Mammogram, right breast, CC view. 28-year-old patient.
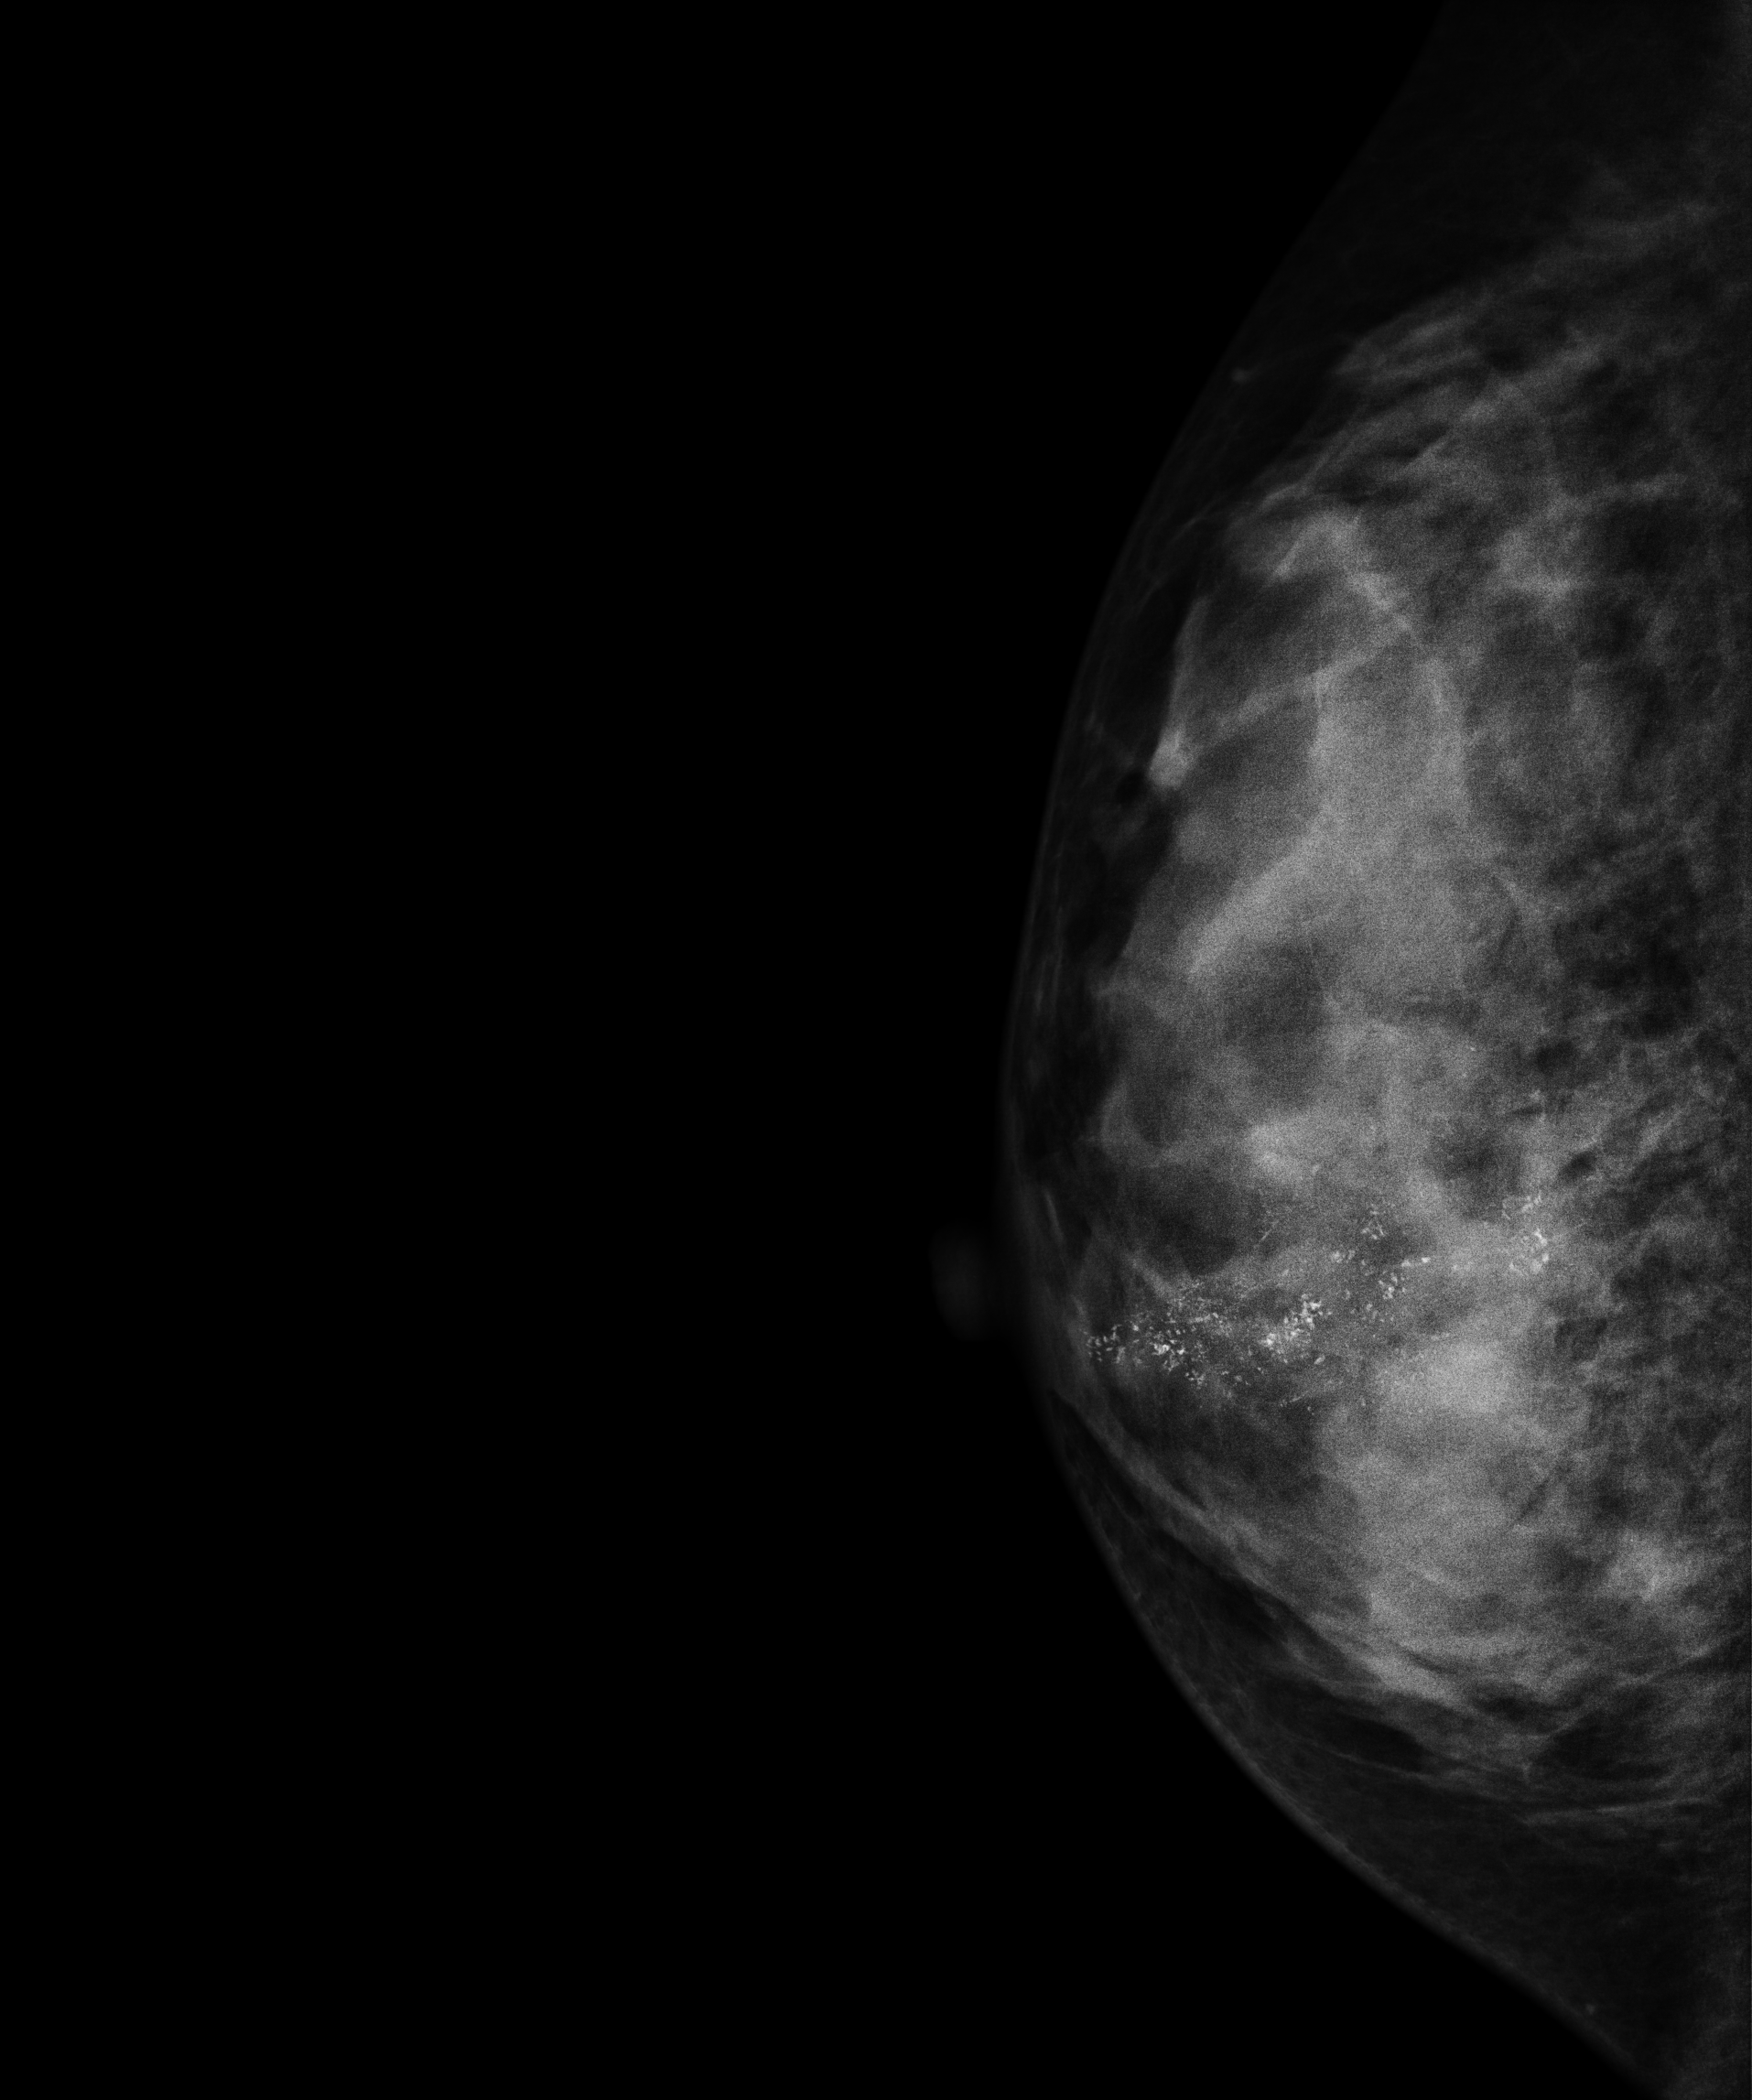
This breast has calcifications, pathology-confirmed malignant.